Mammogram — right MLO. 42-year-old patient.
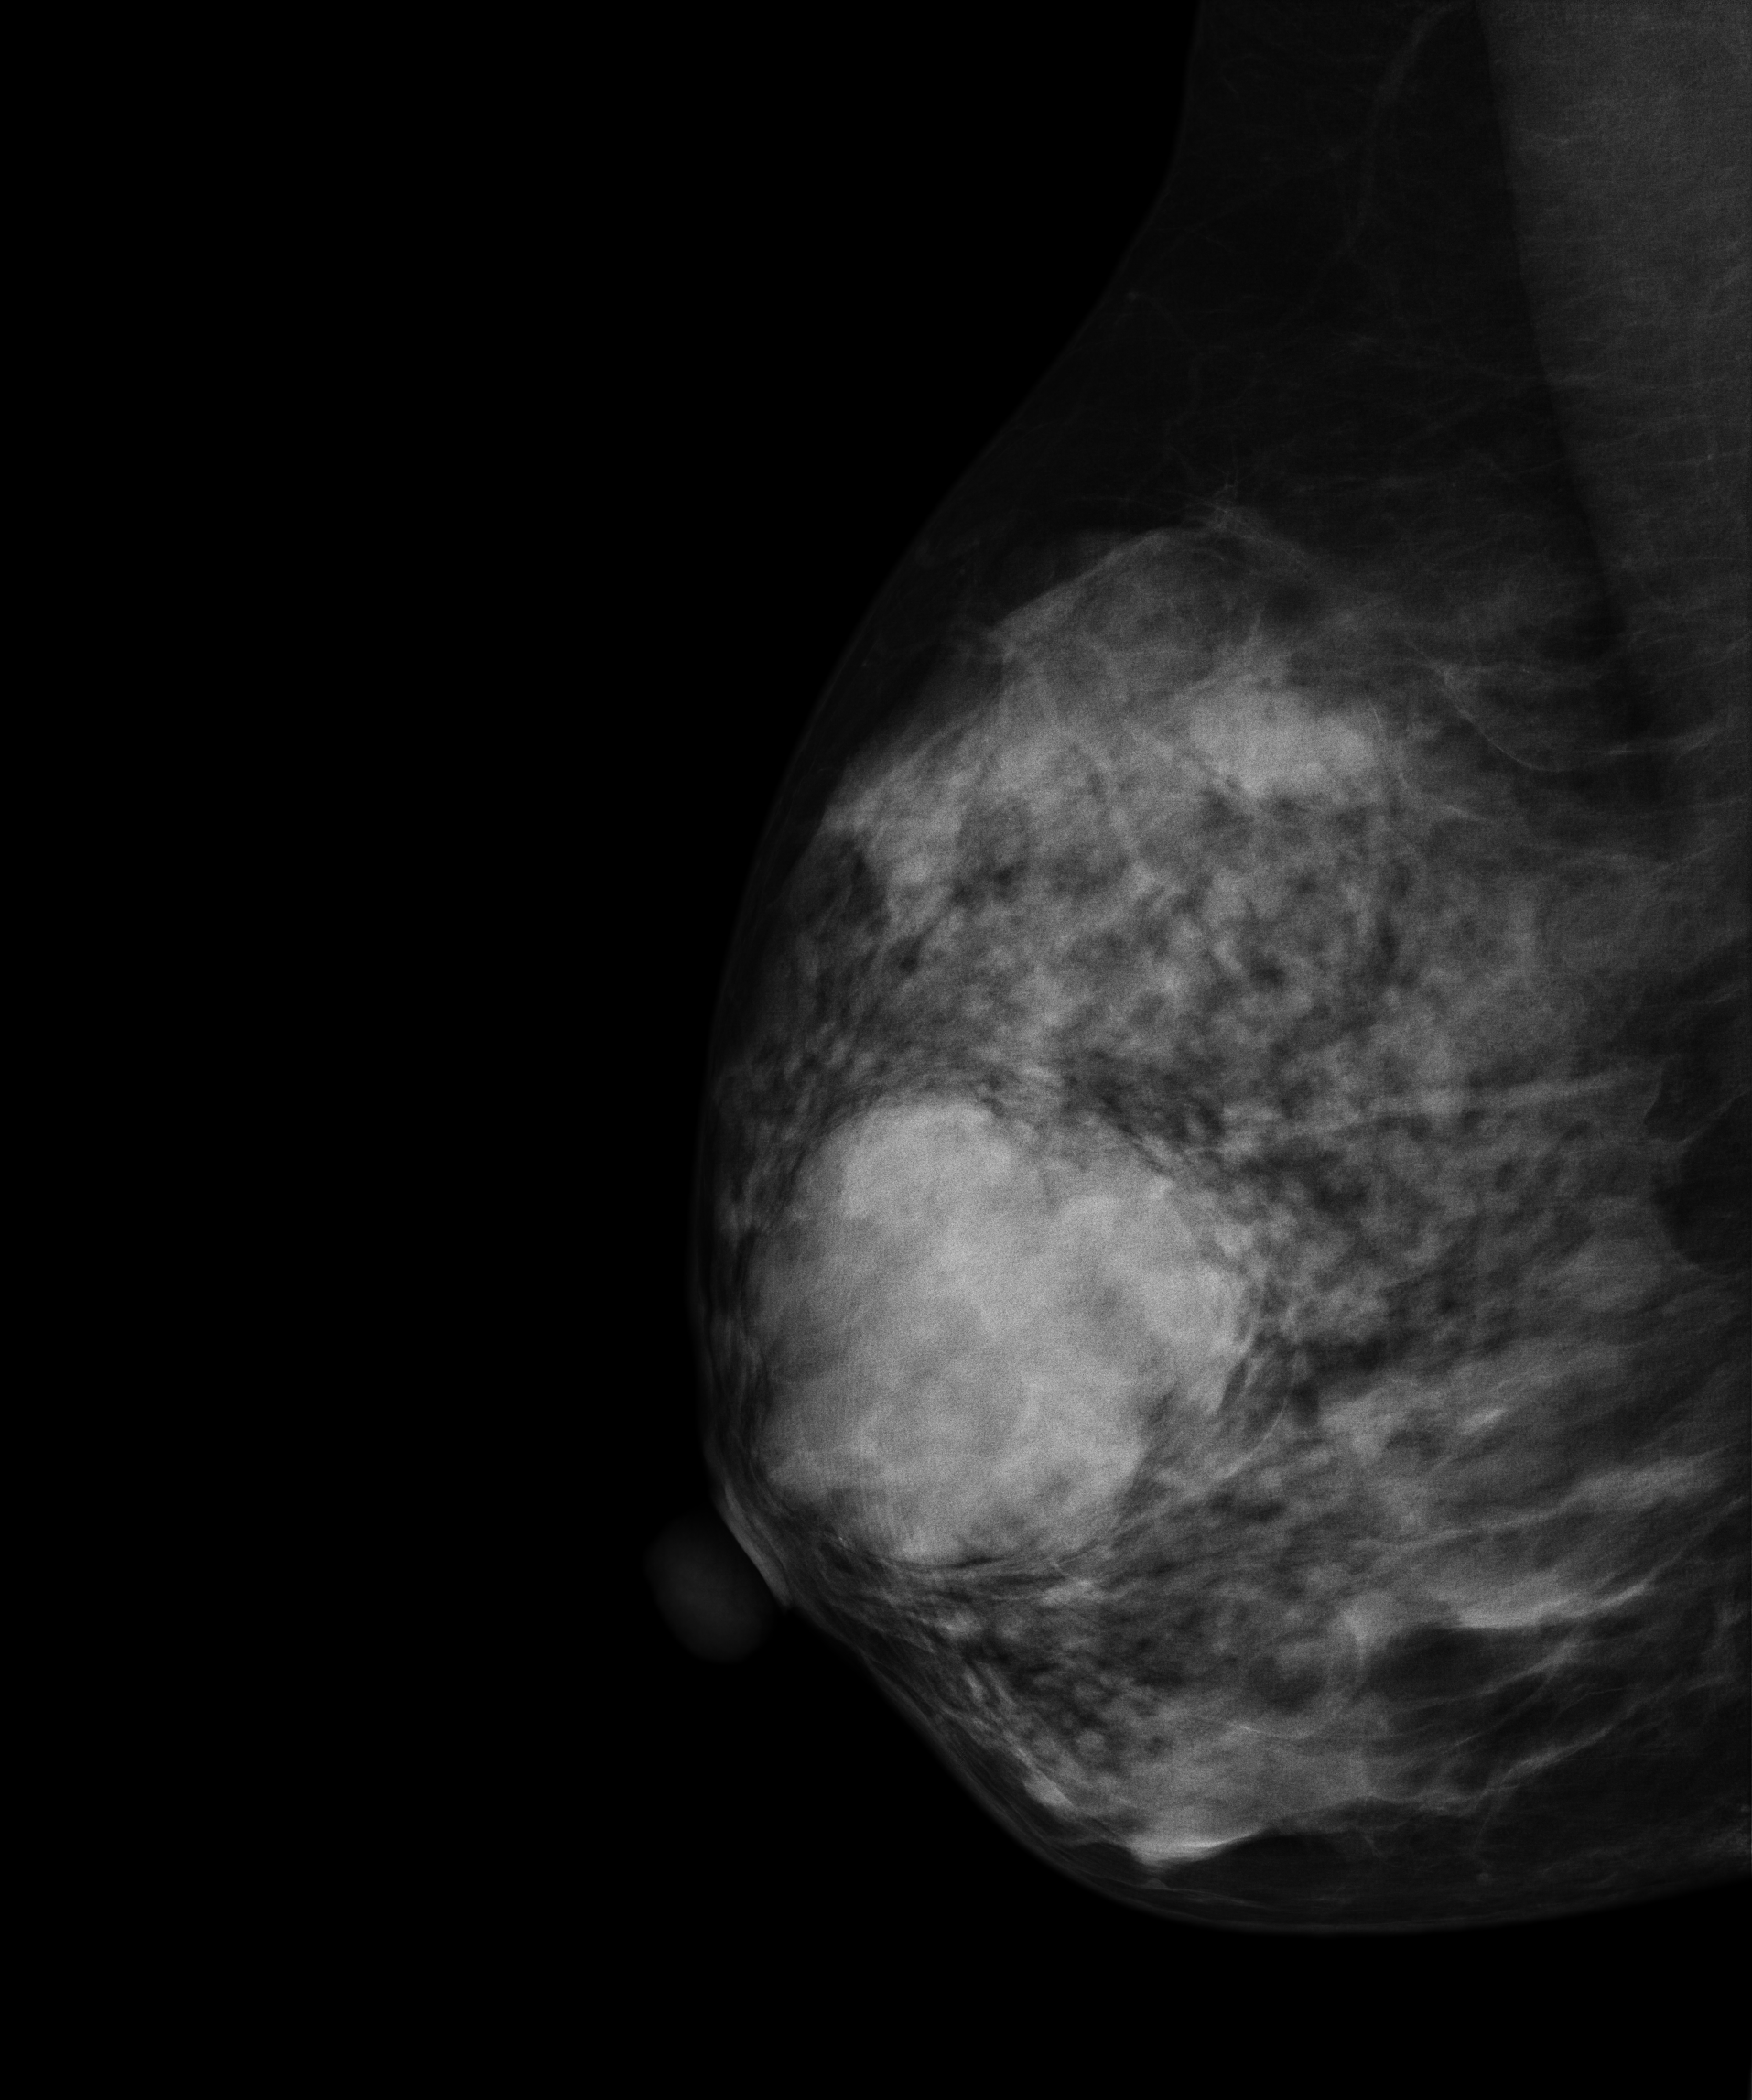
This breast has a mass, pathology-confirmed benign.